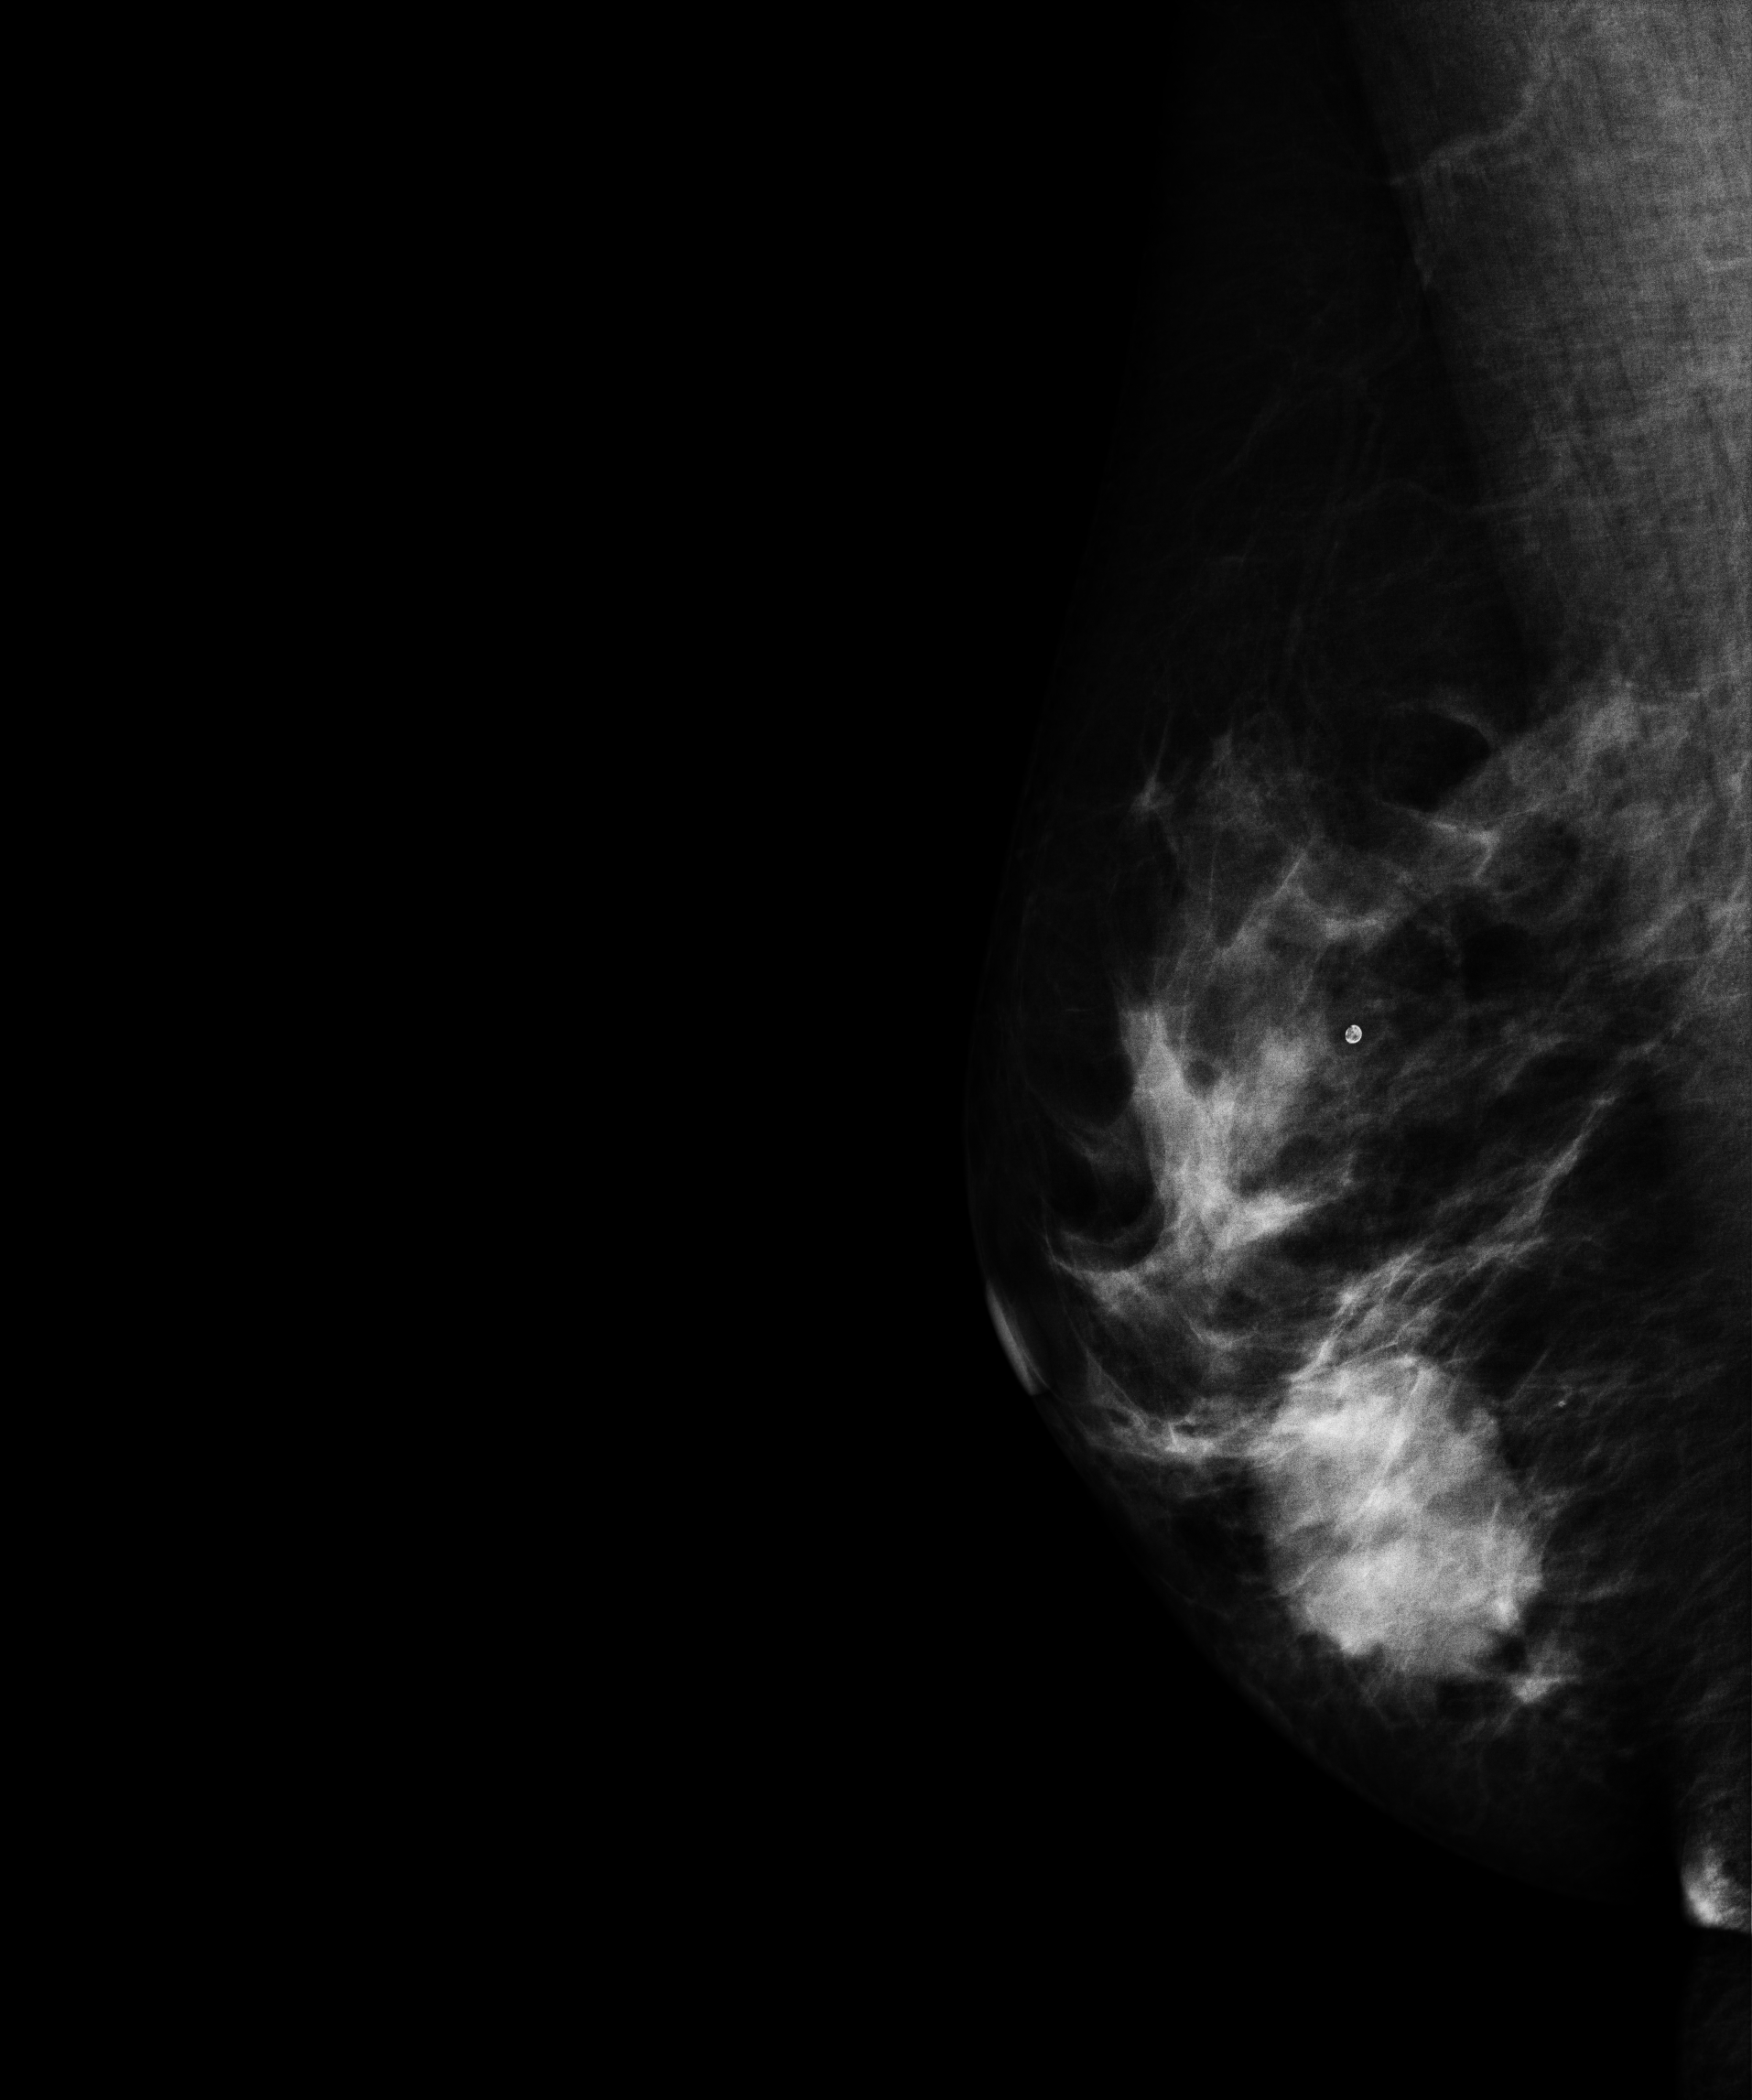
Mammogram, right breast, MLO view. 51-year-old patient.
This breast has a mass, biopsy-proven malignant.